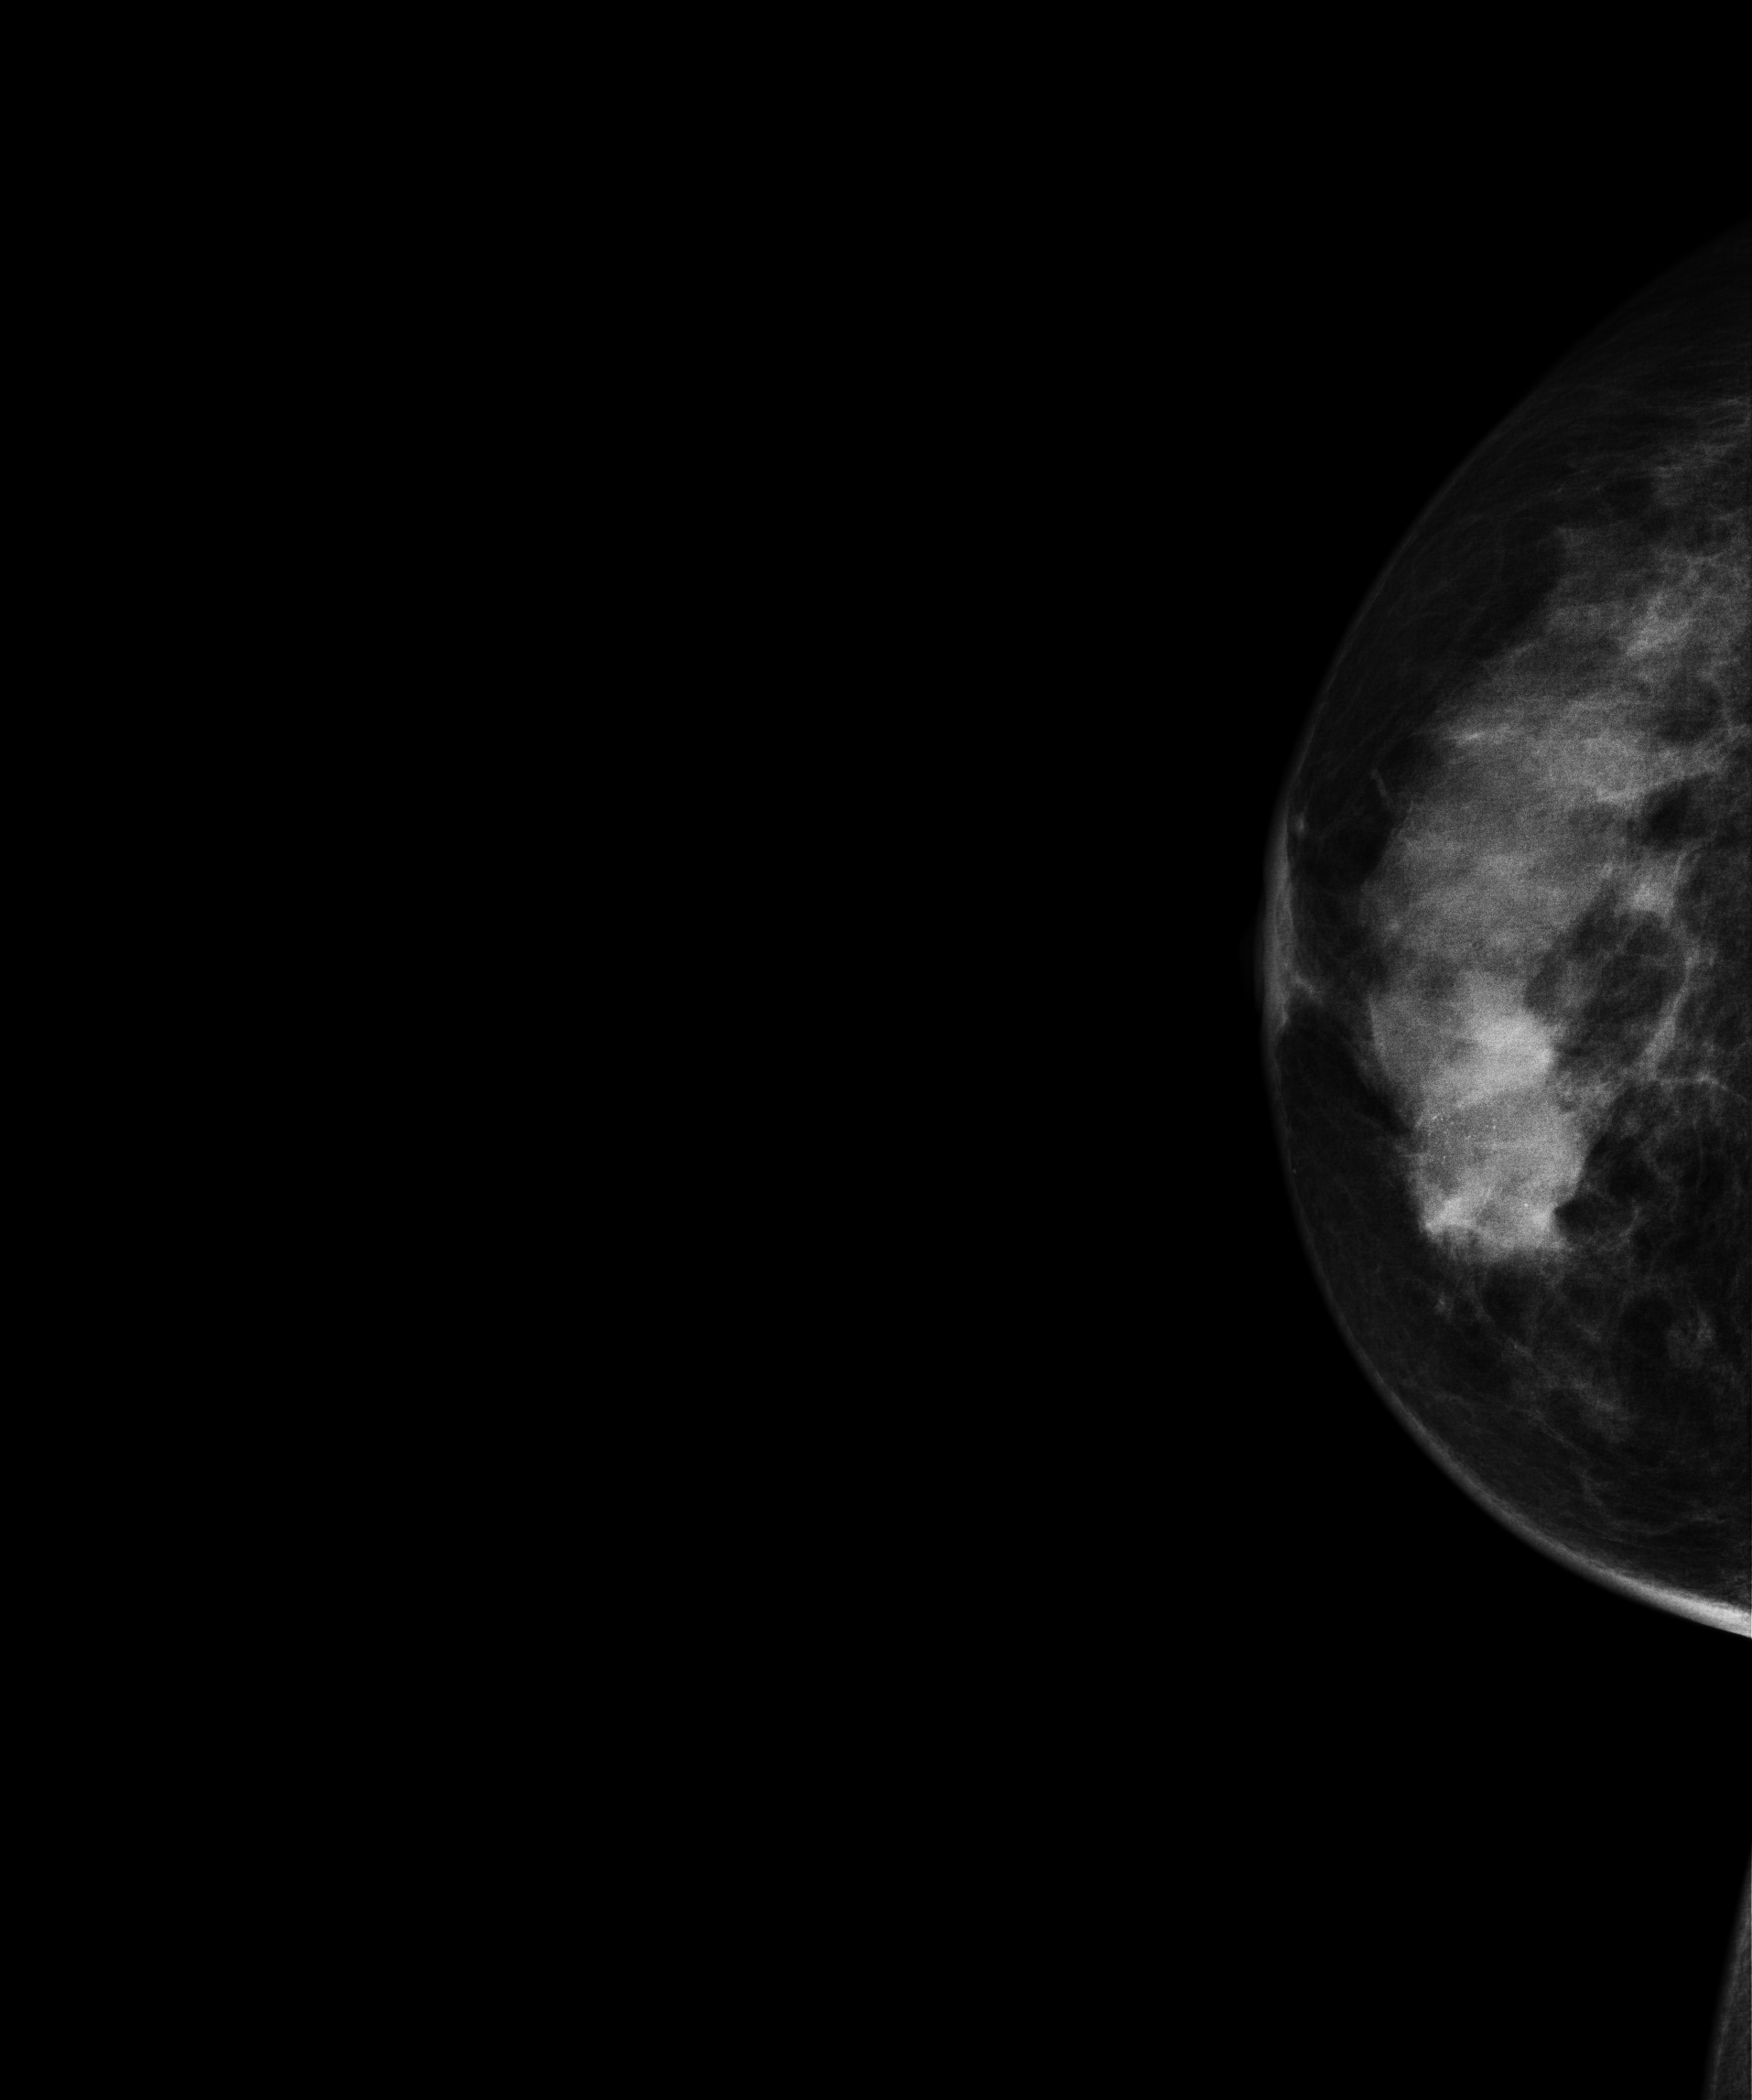
Mammogram — right cranio-caudal. Patient age 36.
This breast has a mass and calcifications, pathology-confirmed malignant. Molecular subtype: luminal B.